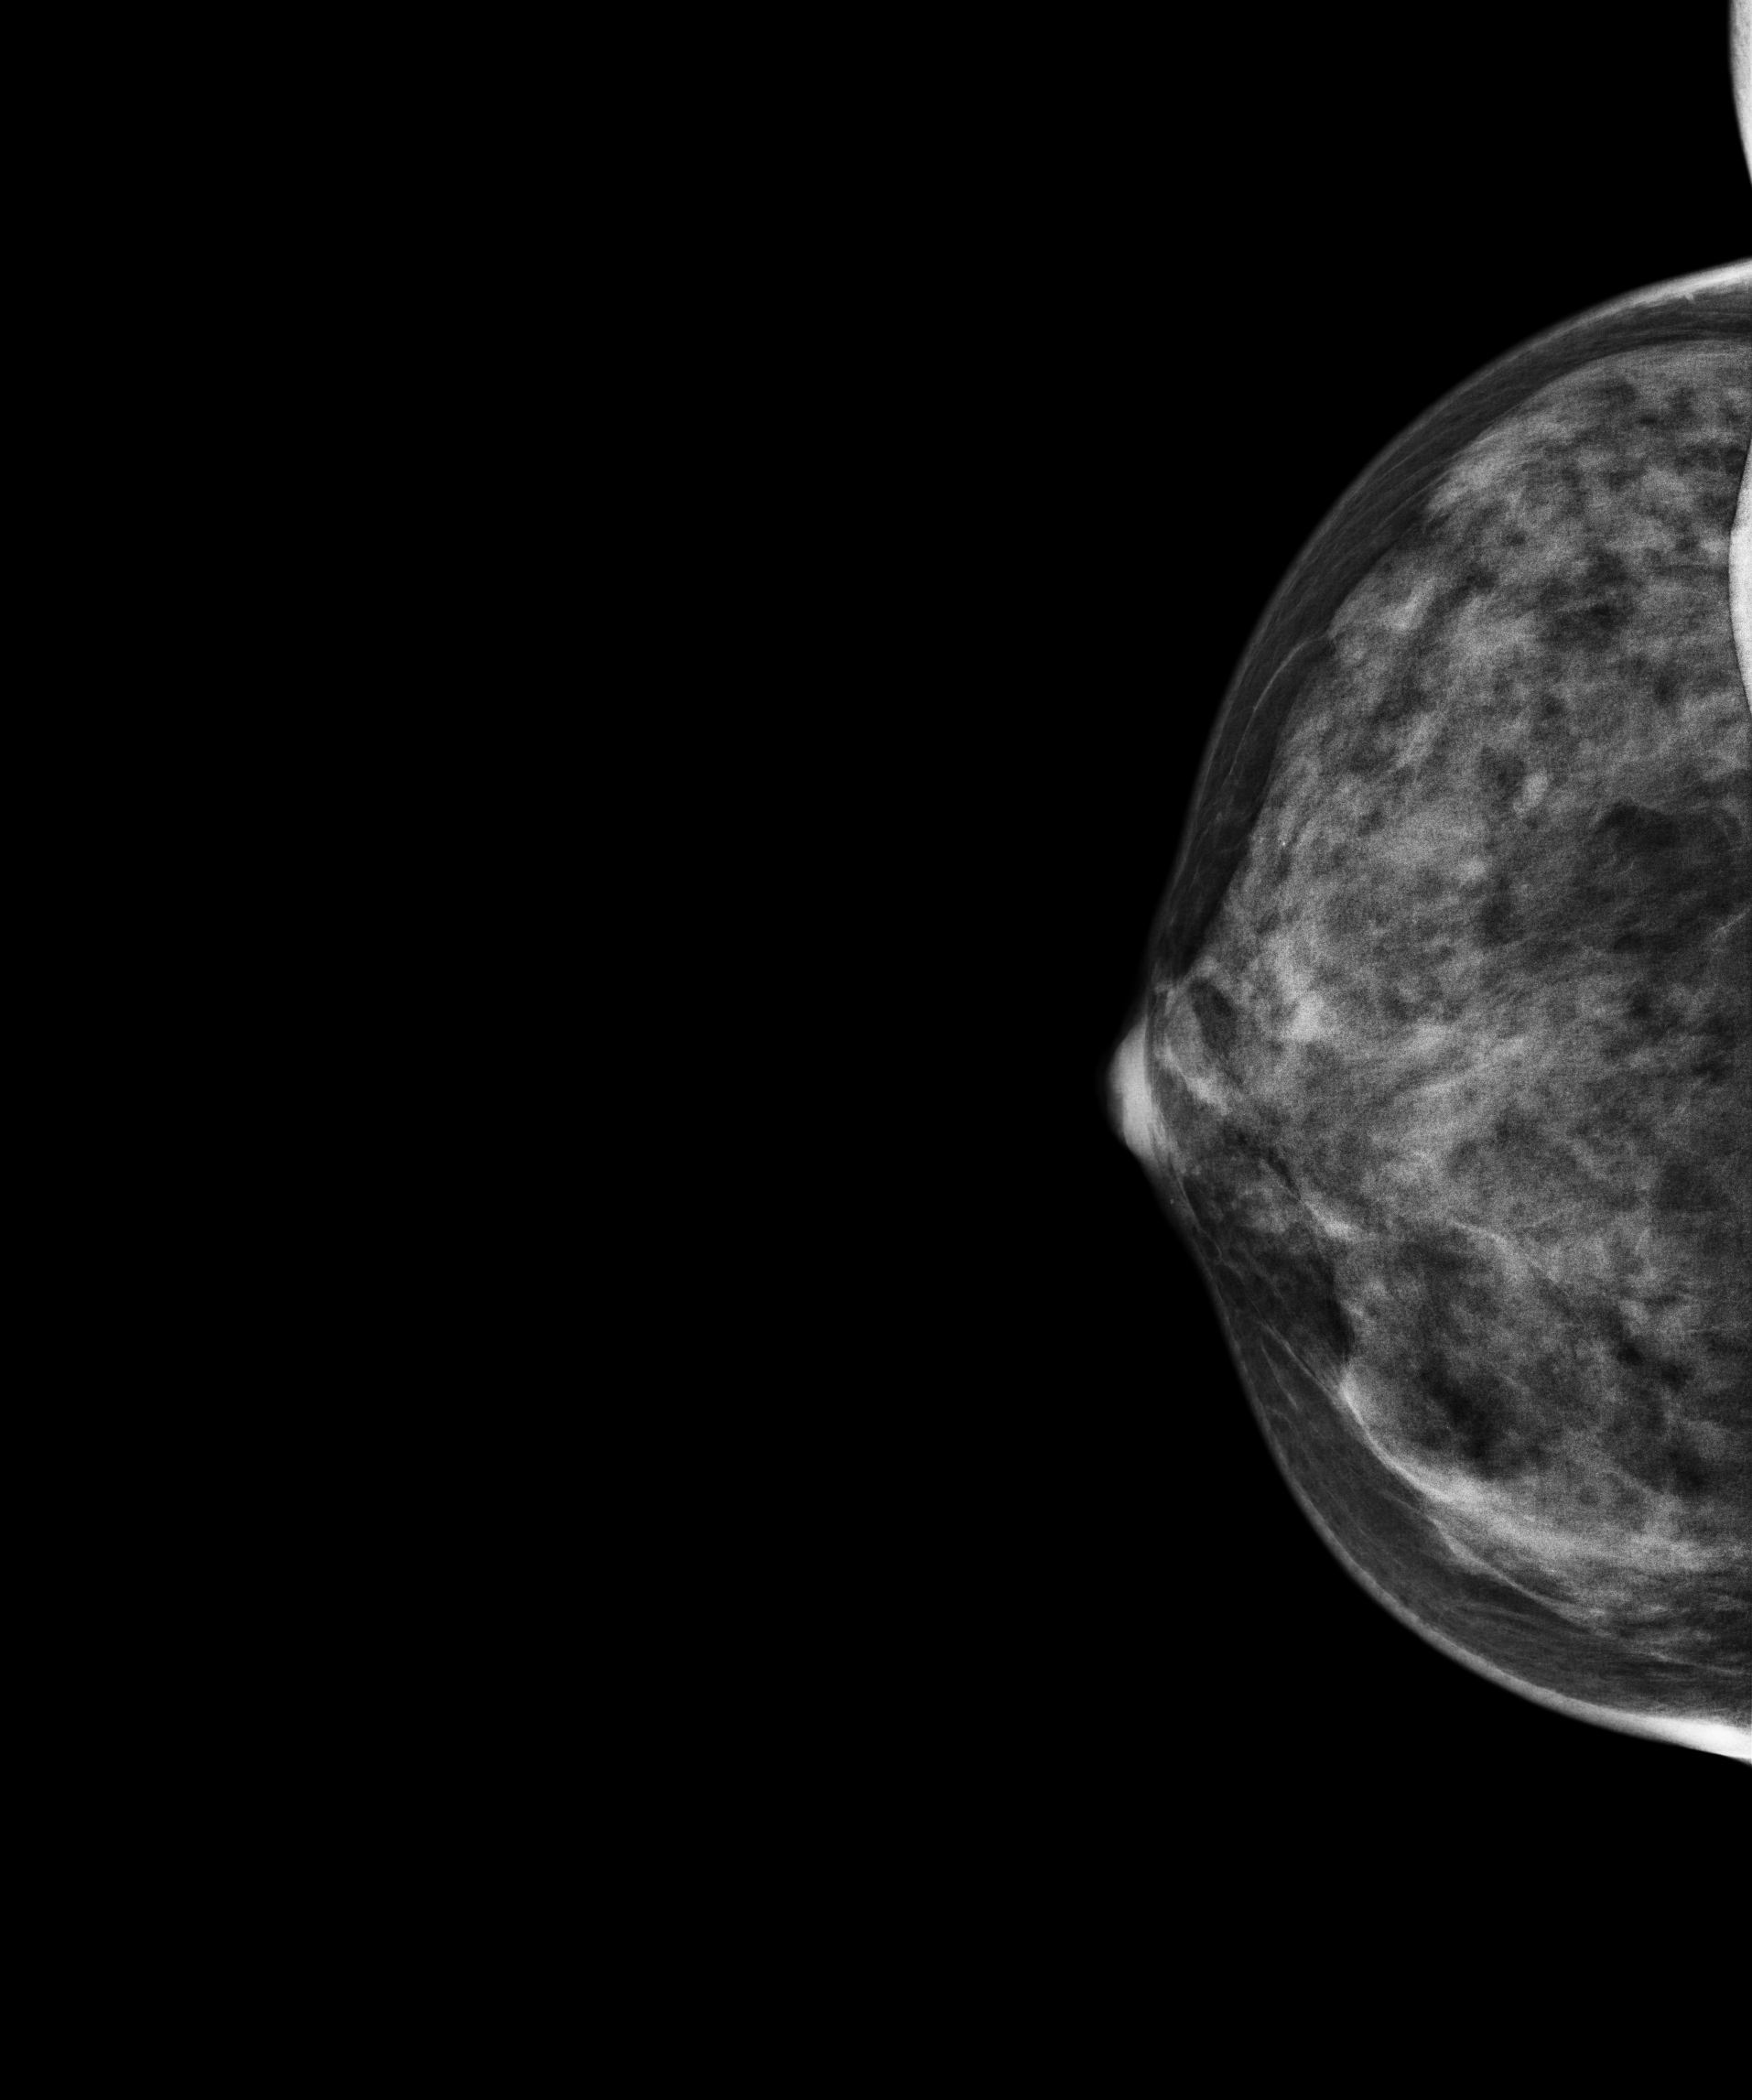
Digital mammography. Right breast, CC projection. 49 y/o patient.
Contralateral breast — no documented abnormality on this side.